Digital mammography. Left breast, CC projection. Patient age 47.
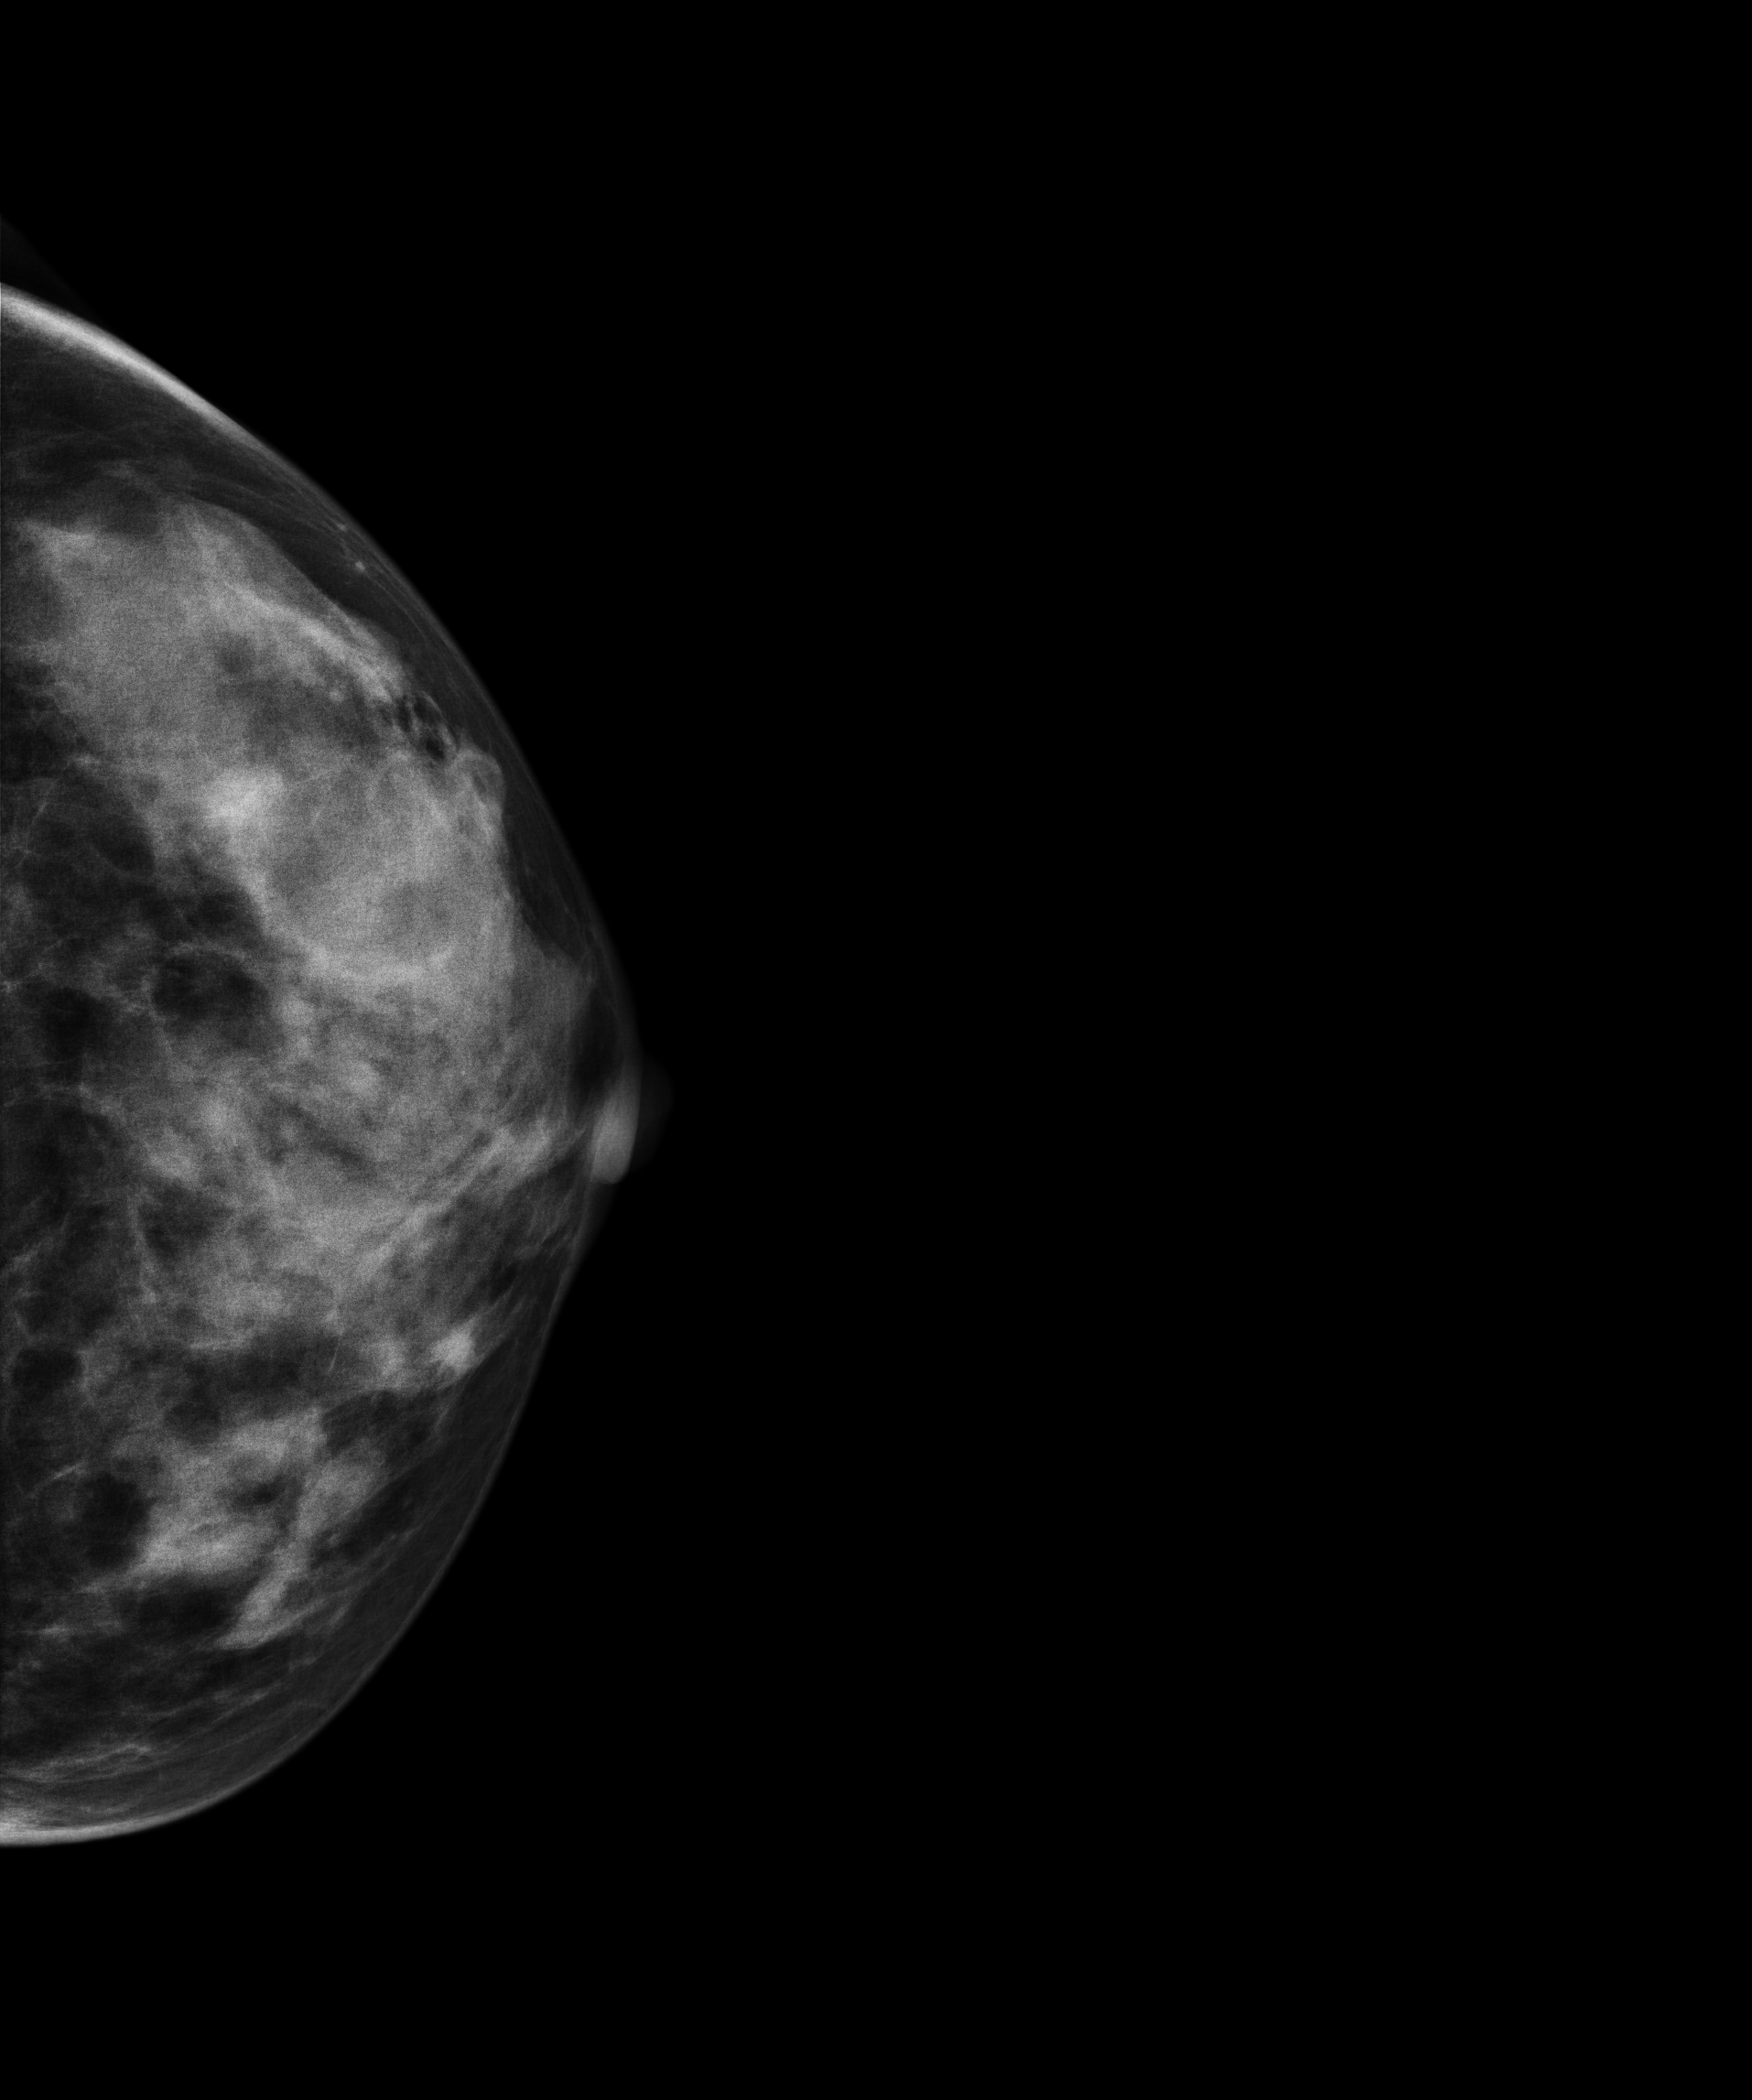
This breast has a mass, biopsy-confirmed benign.